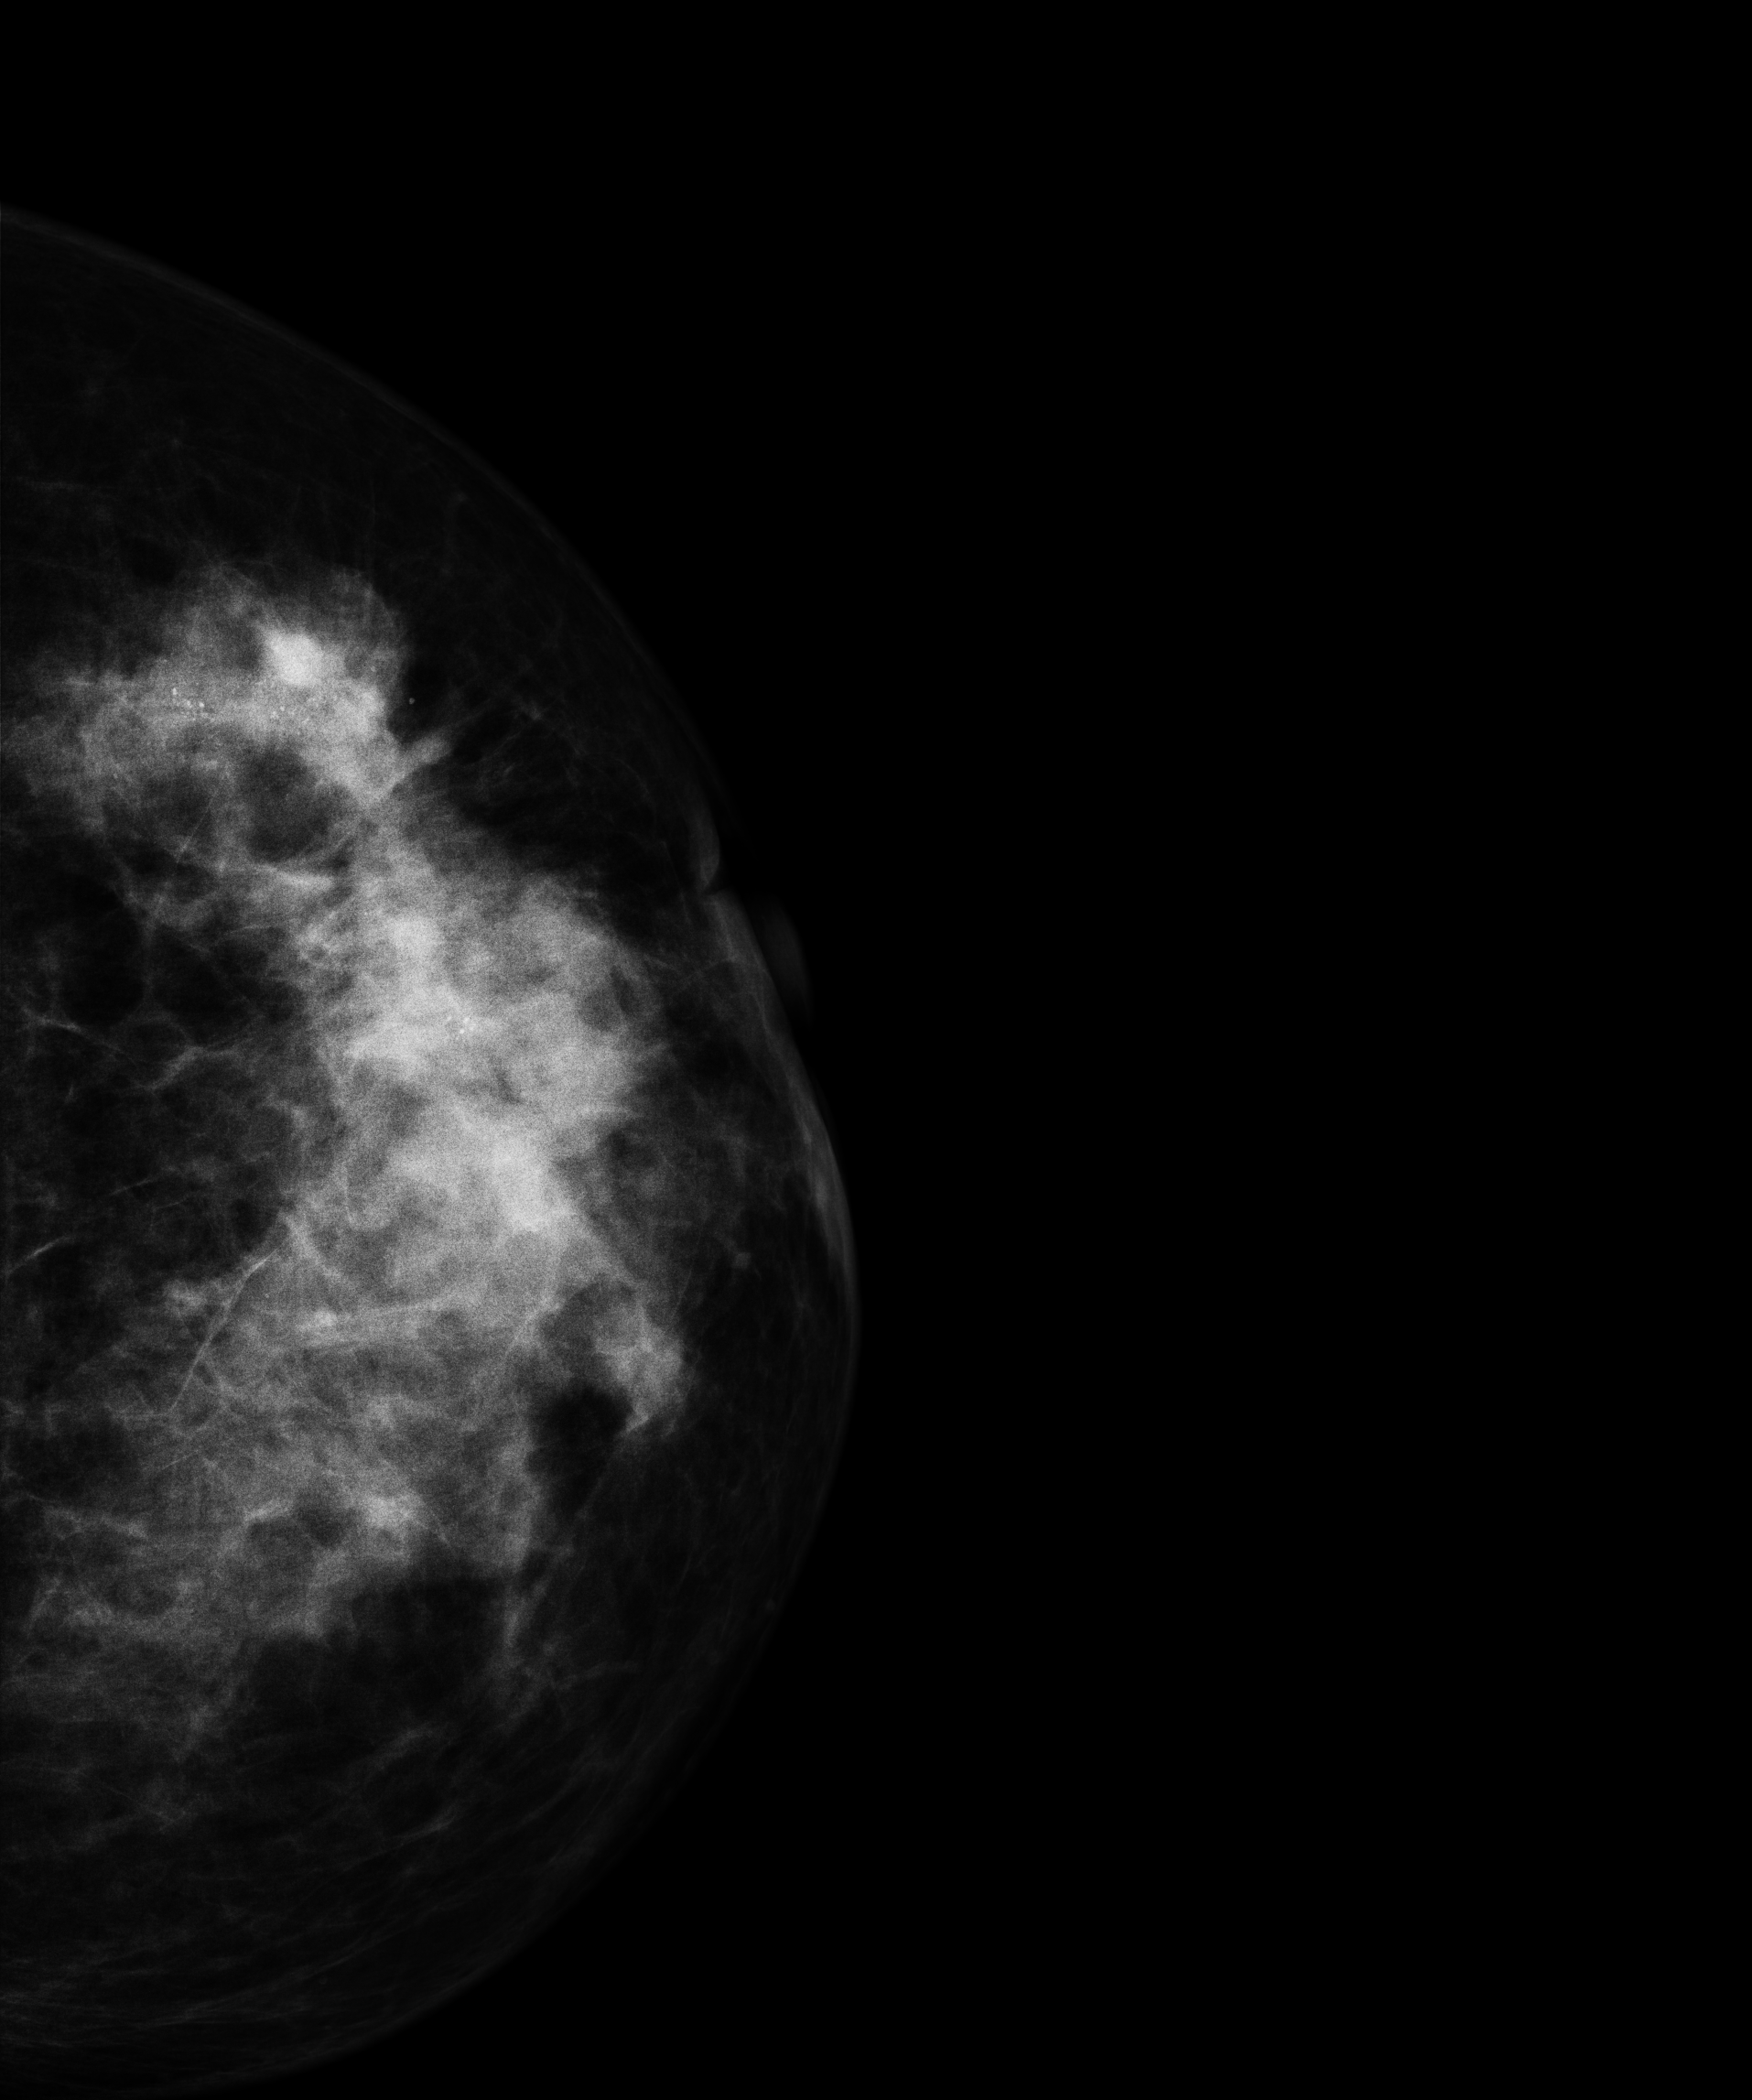
Left-breast mammogram, cranio-caudal. 50-year-old patient.
This breast has a mass and calcifications, biopsy-confirmed malignant. Molecular subtype: luminal A.